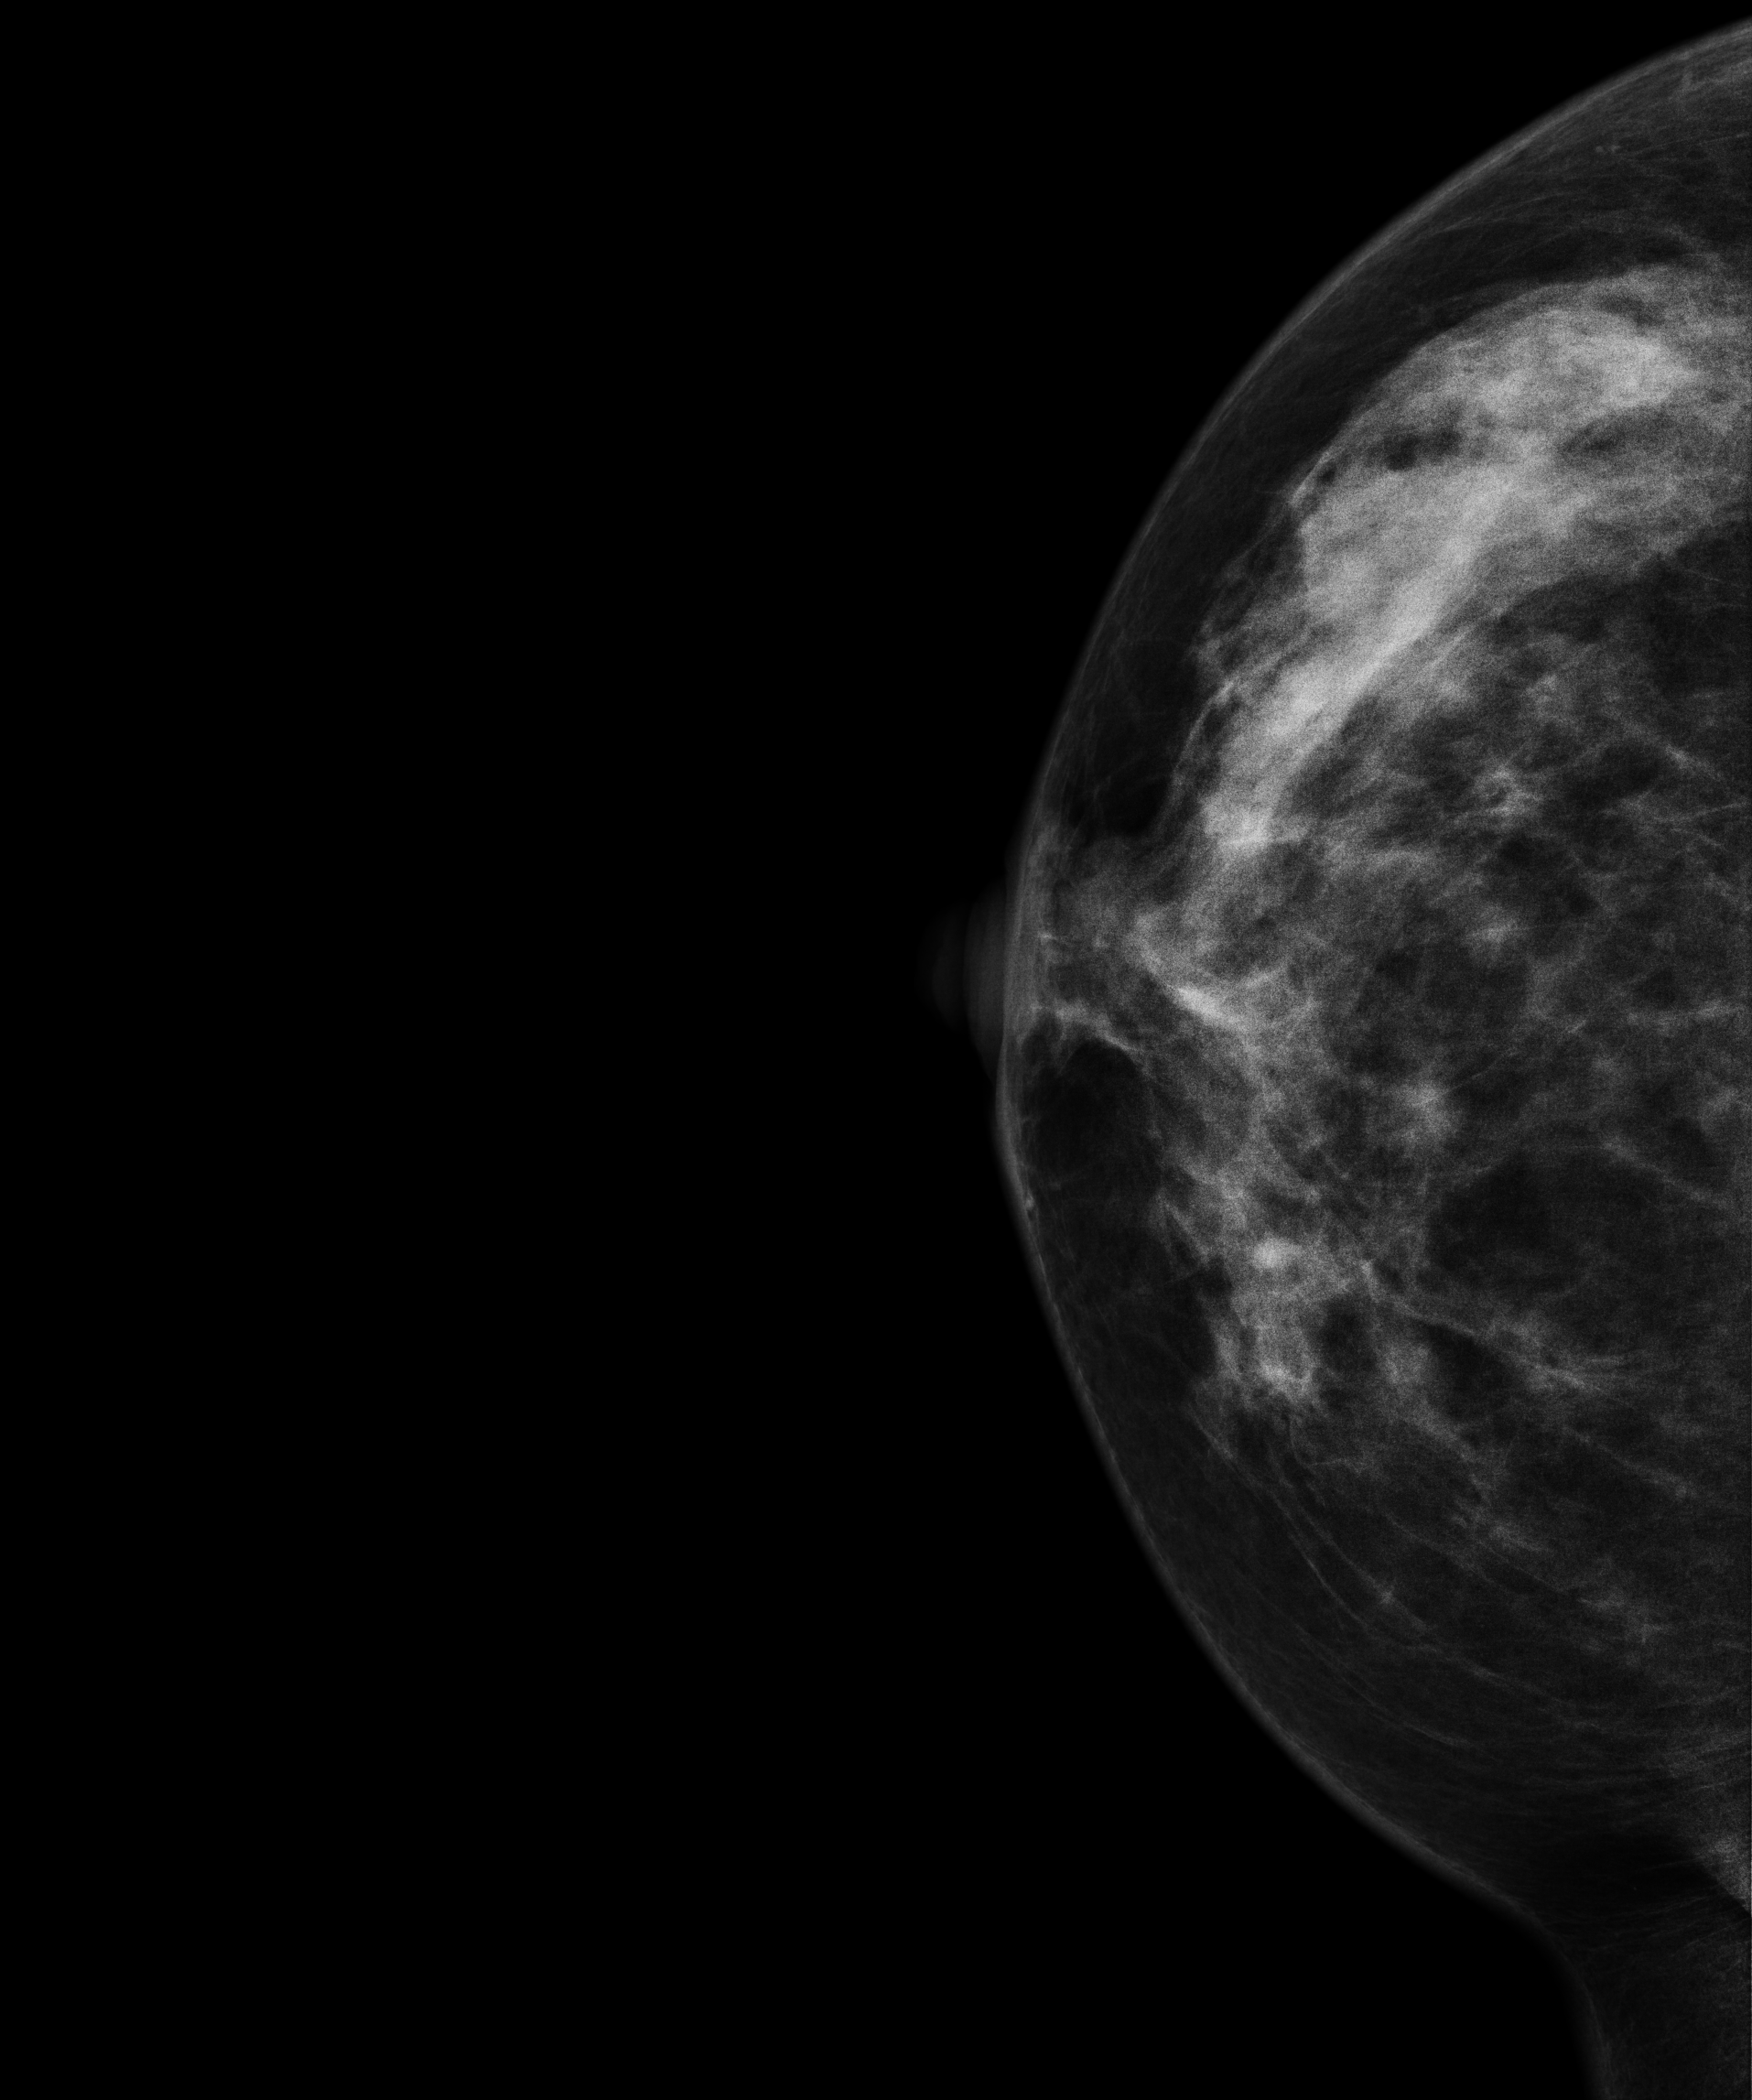
Right-breast mammogram, CC. Patient age 51.
This breast has a mass, pathology-confirmed malignant.